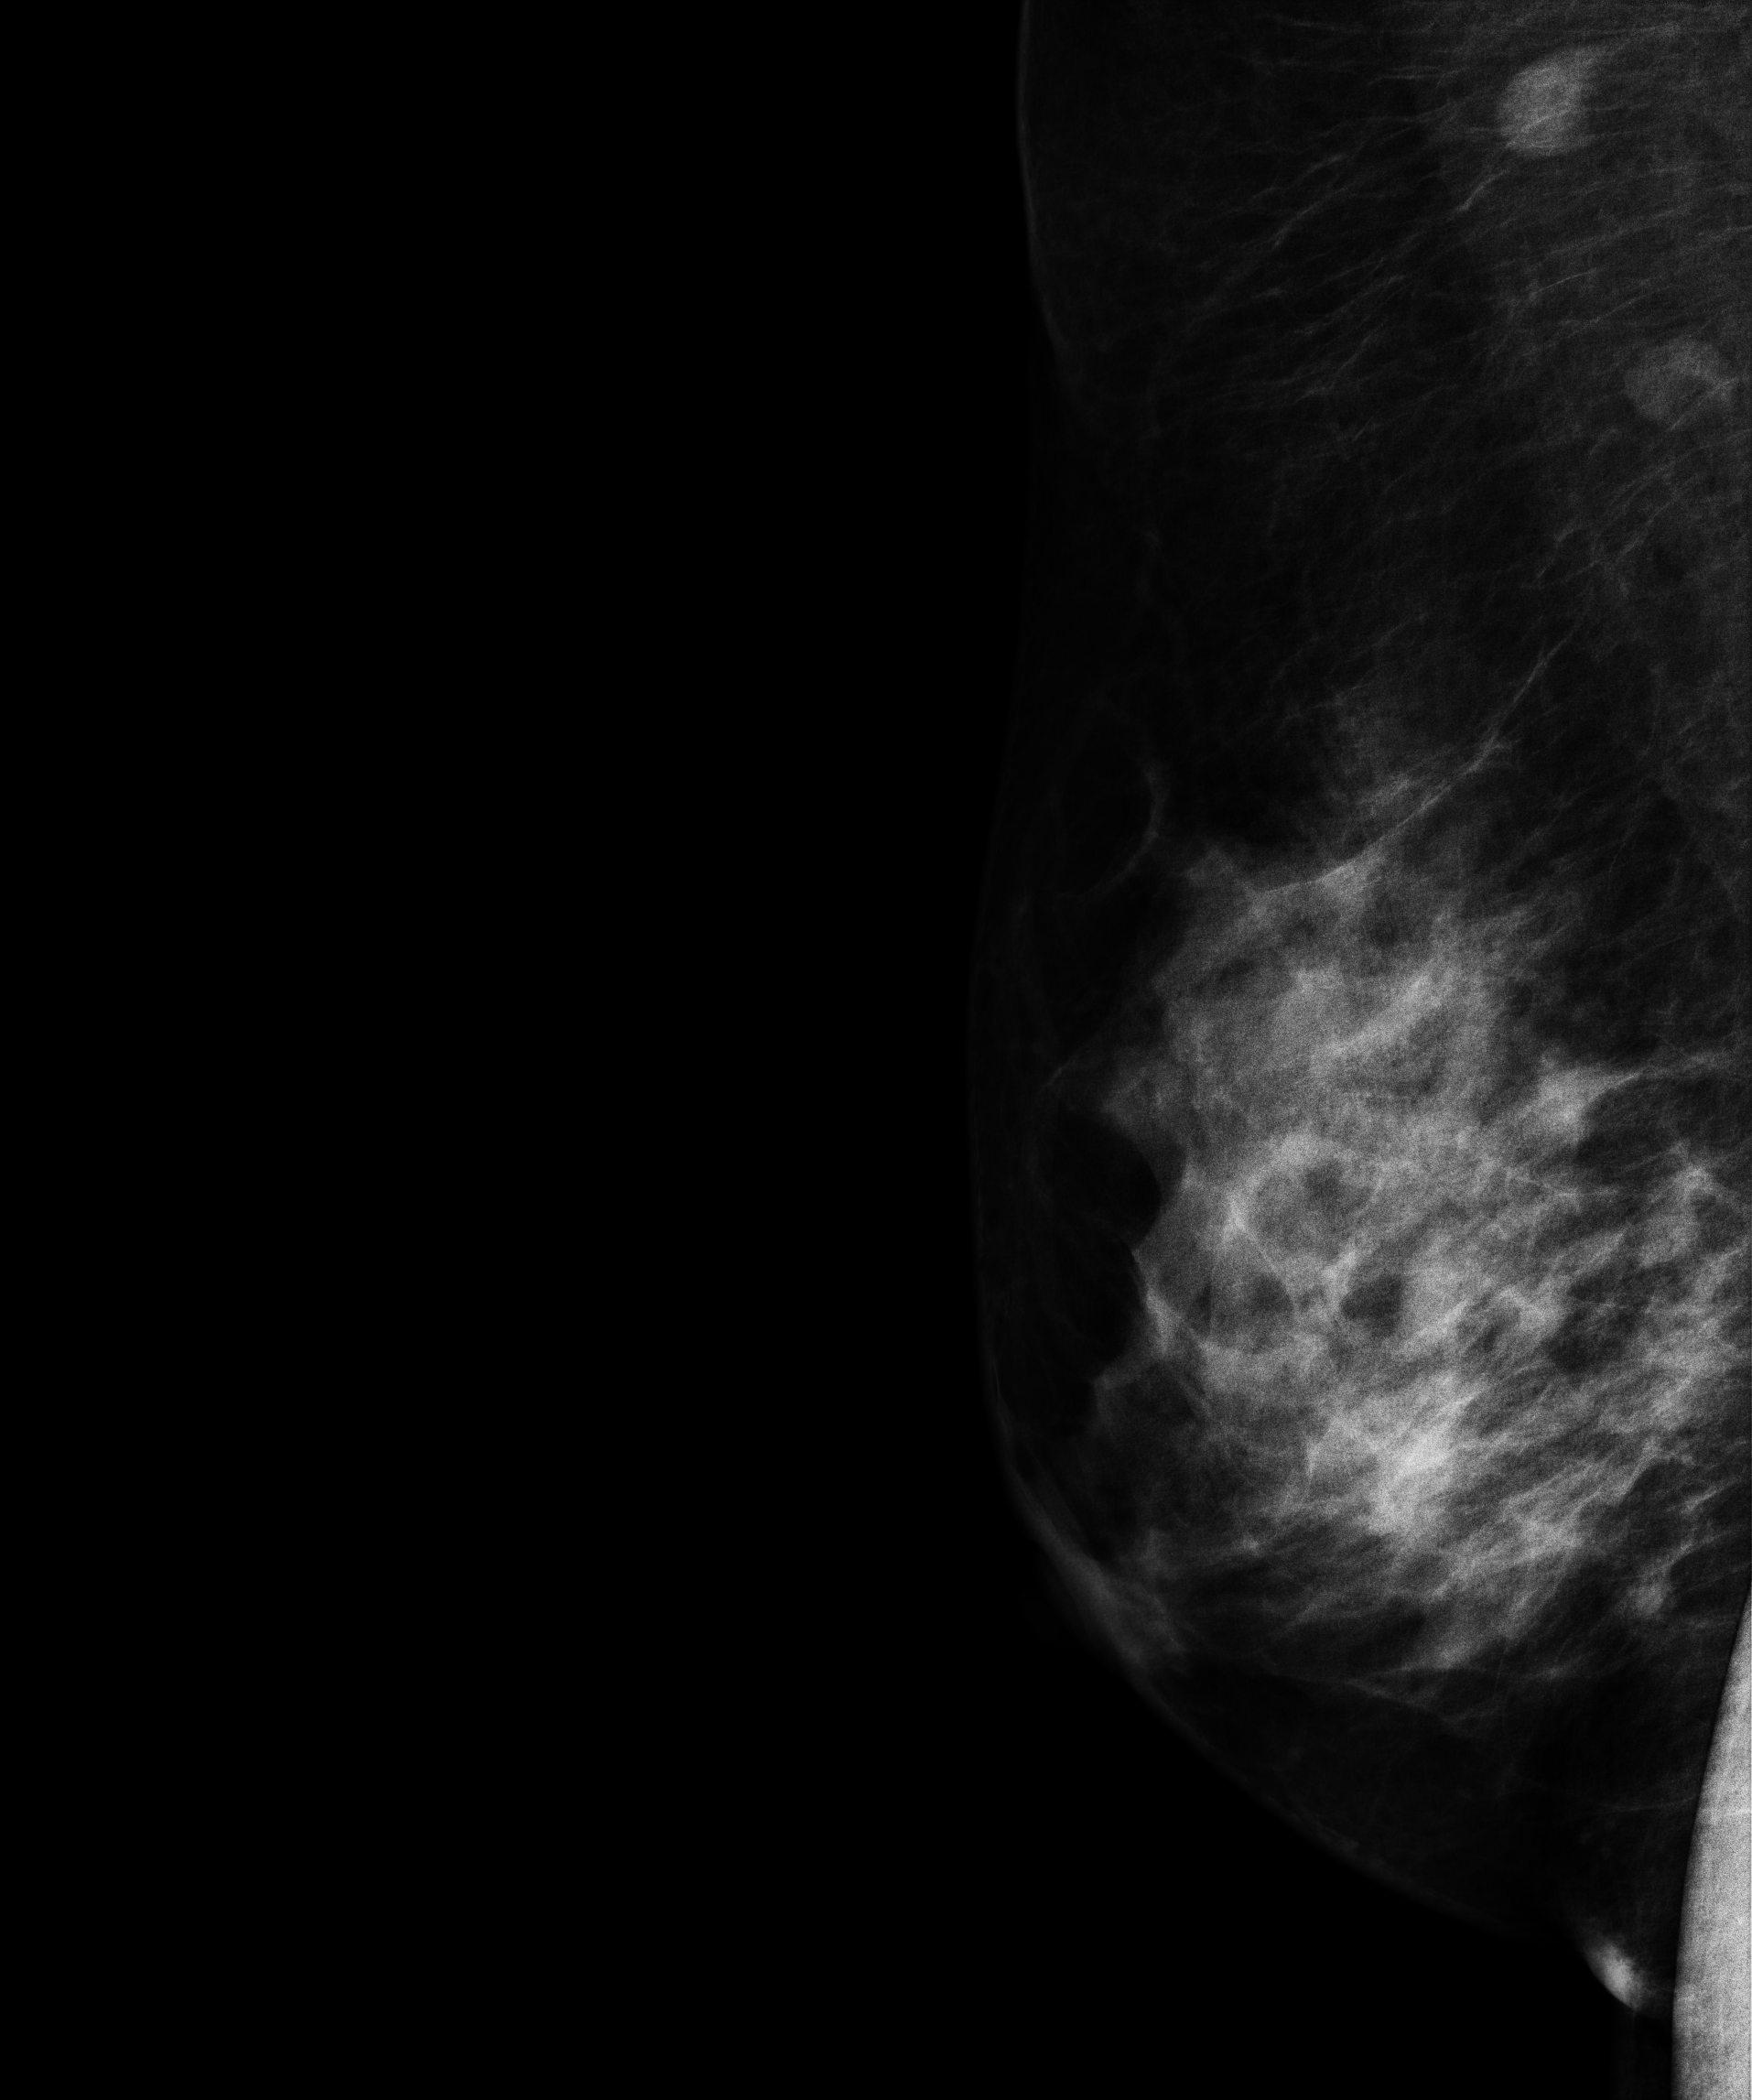
Medio-lateral oblique mammogram of the right breast. 47 y/o patient.
This breast has a mass, biopsy-proven malignant.